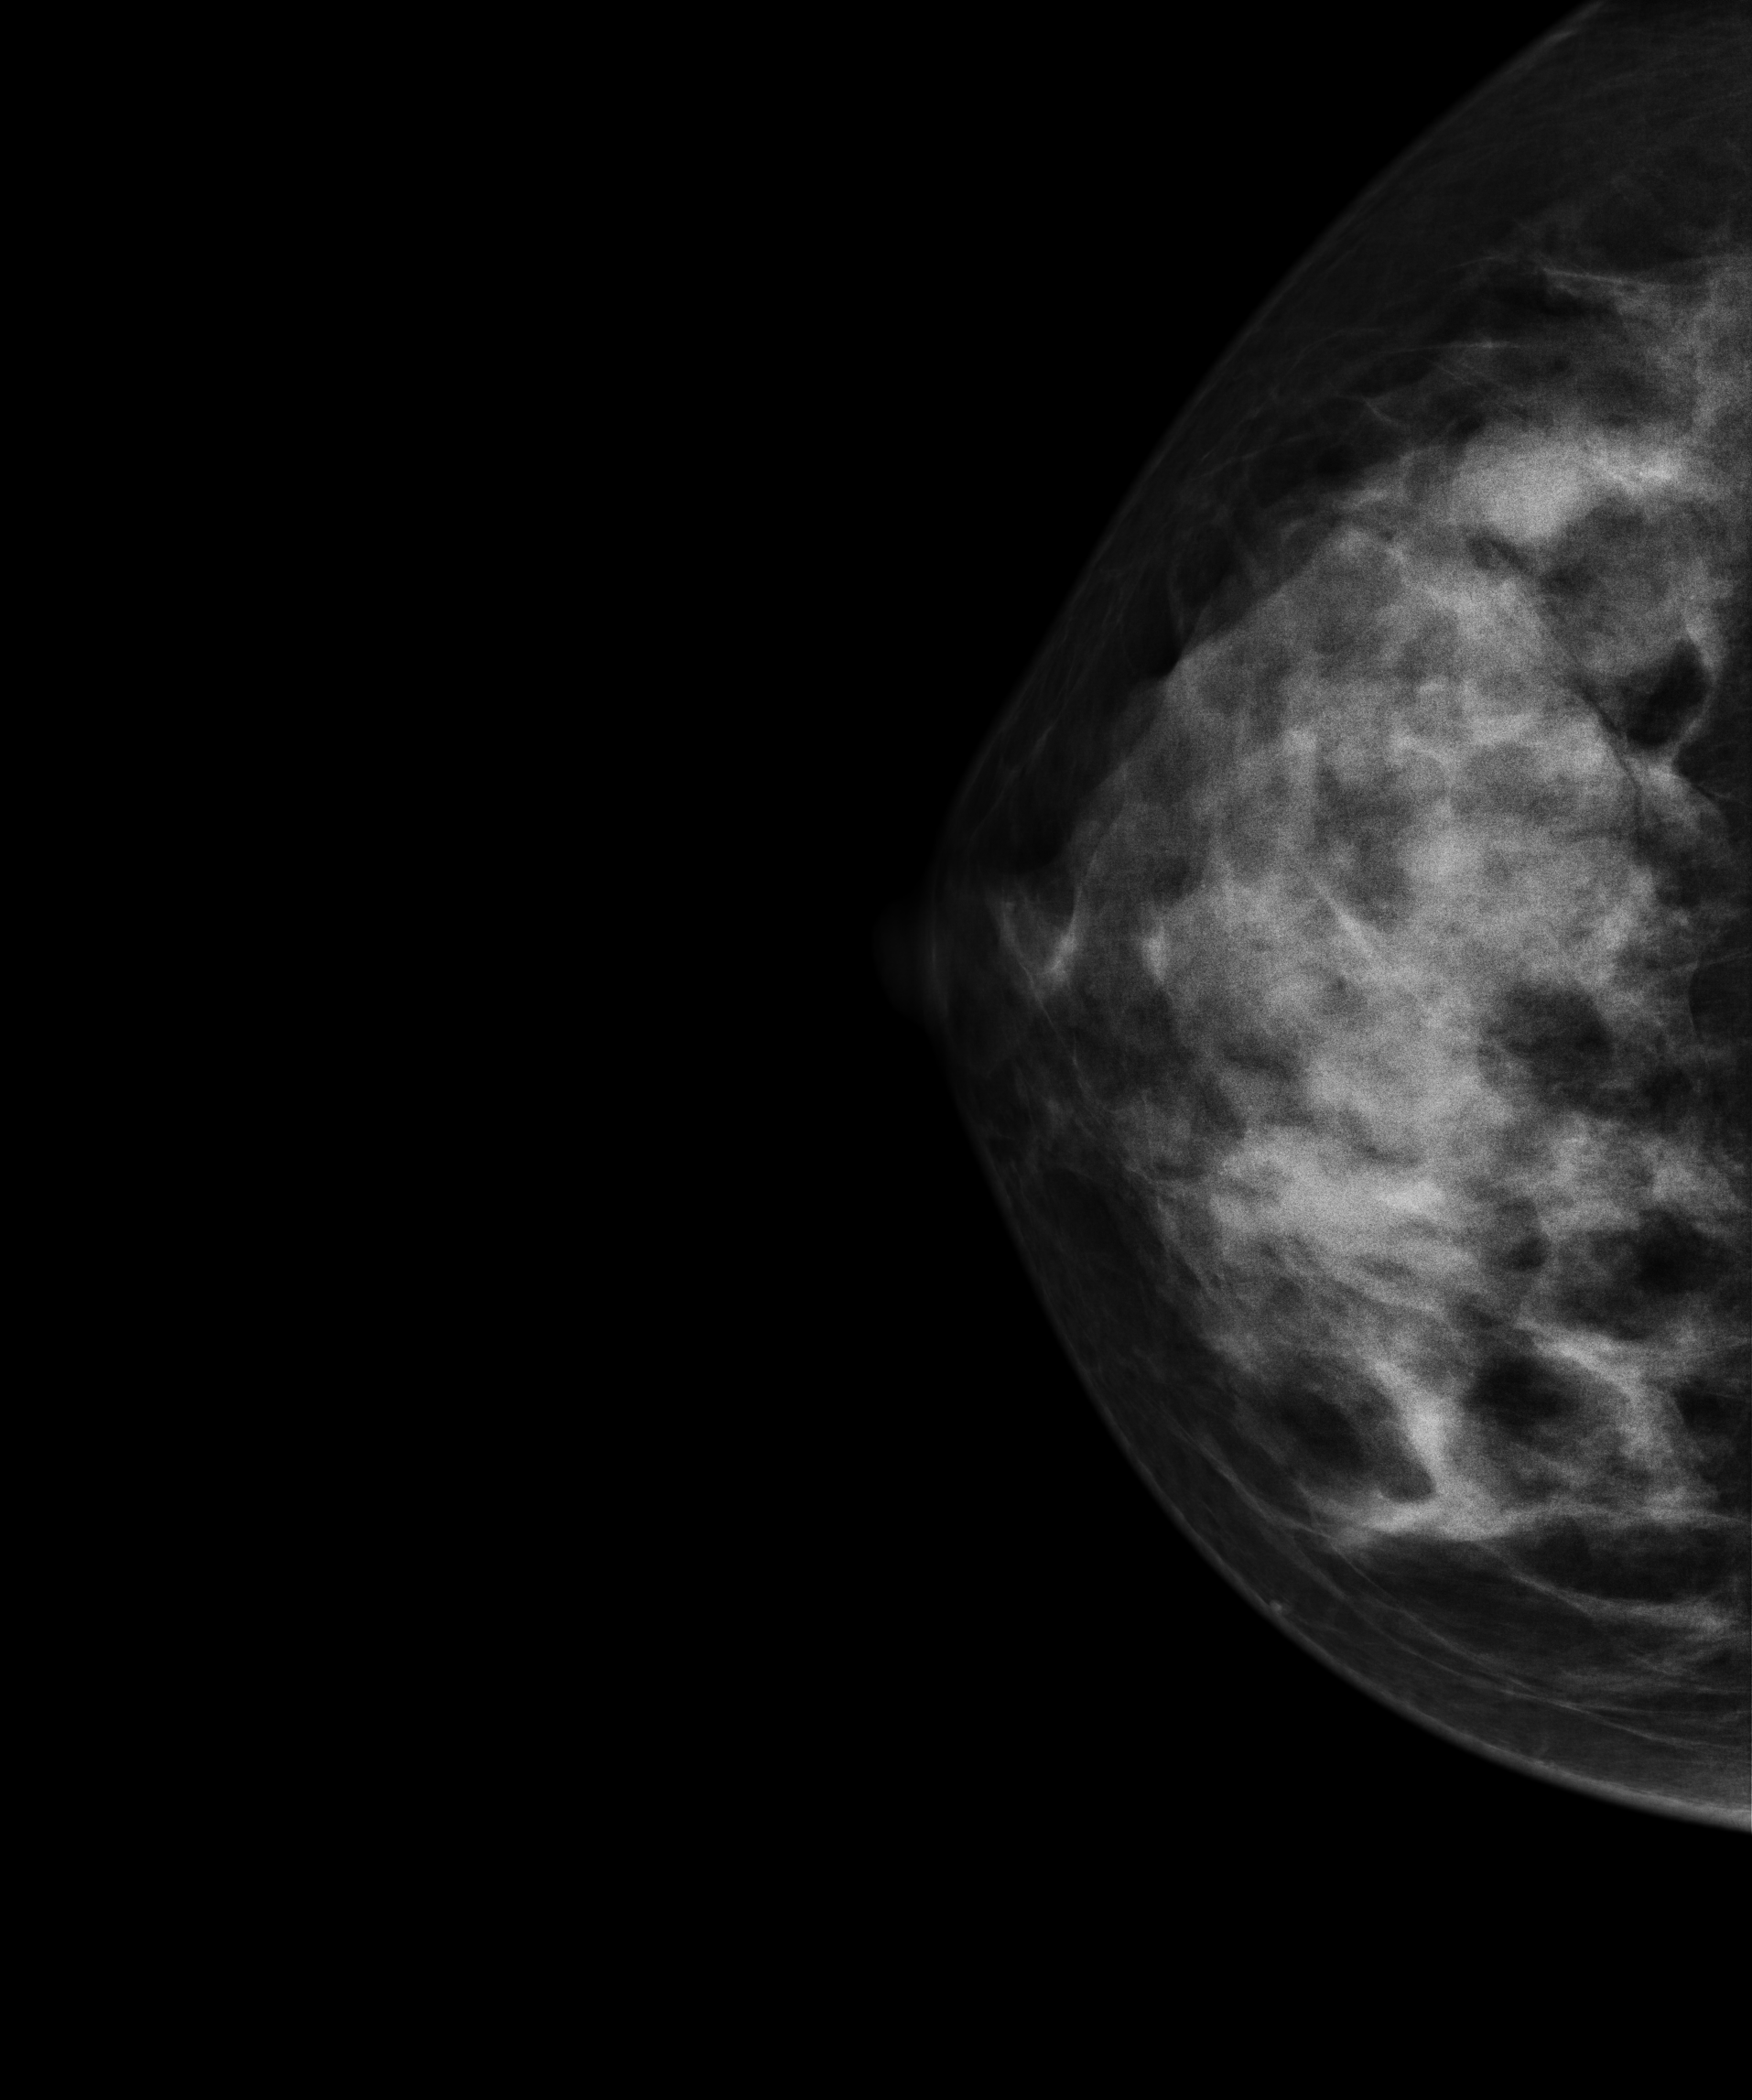
Digital mammography. Right breast, CC projection. Patient age 41.
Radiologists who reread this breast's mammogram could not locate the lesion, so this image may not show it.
This breast has a mass, biopsy-confirmed malignant. Molecular subtype: luminal B.